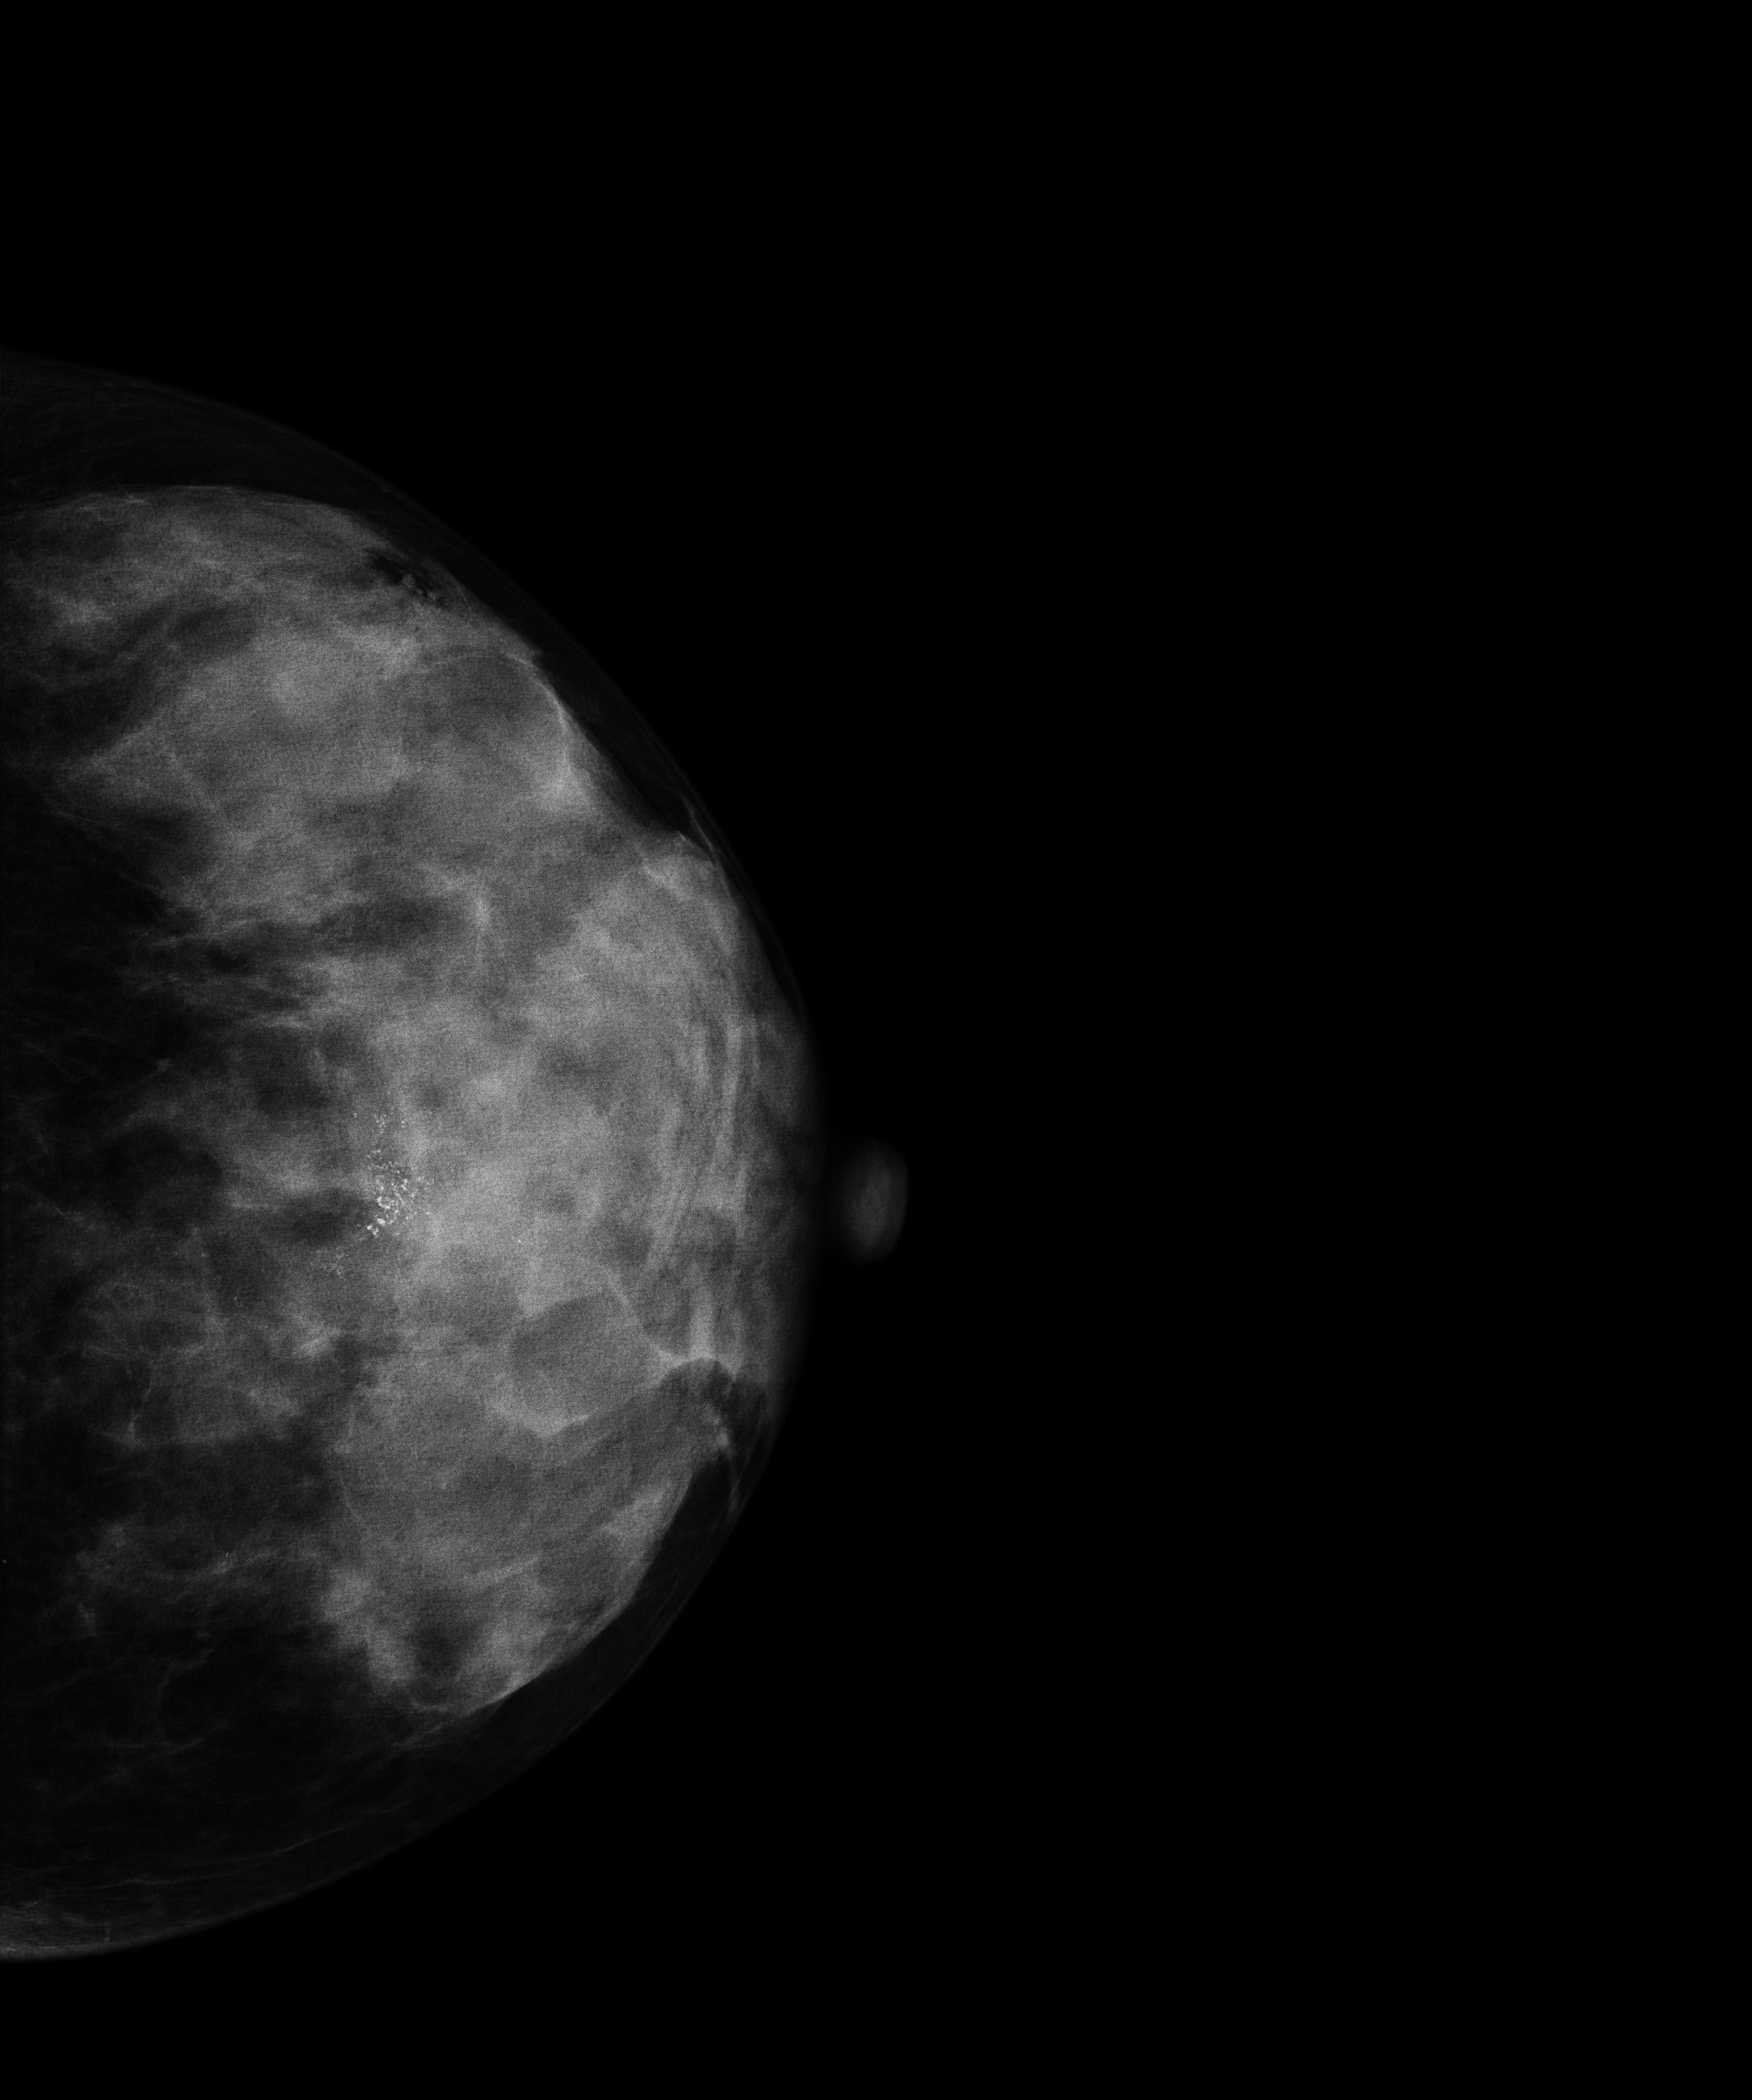
Digital mammography. Left breast, CC projection. 45-year-old patient.
This breast has calcifications, biopsy-proven malignant.